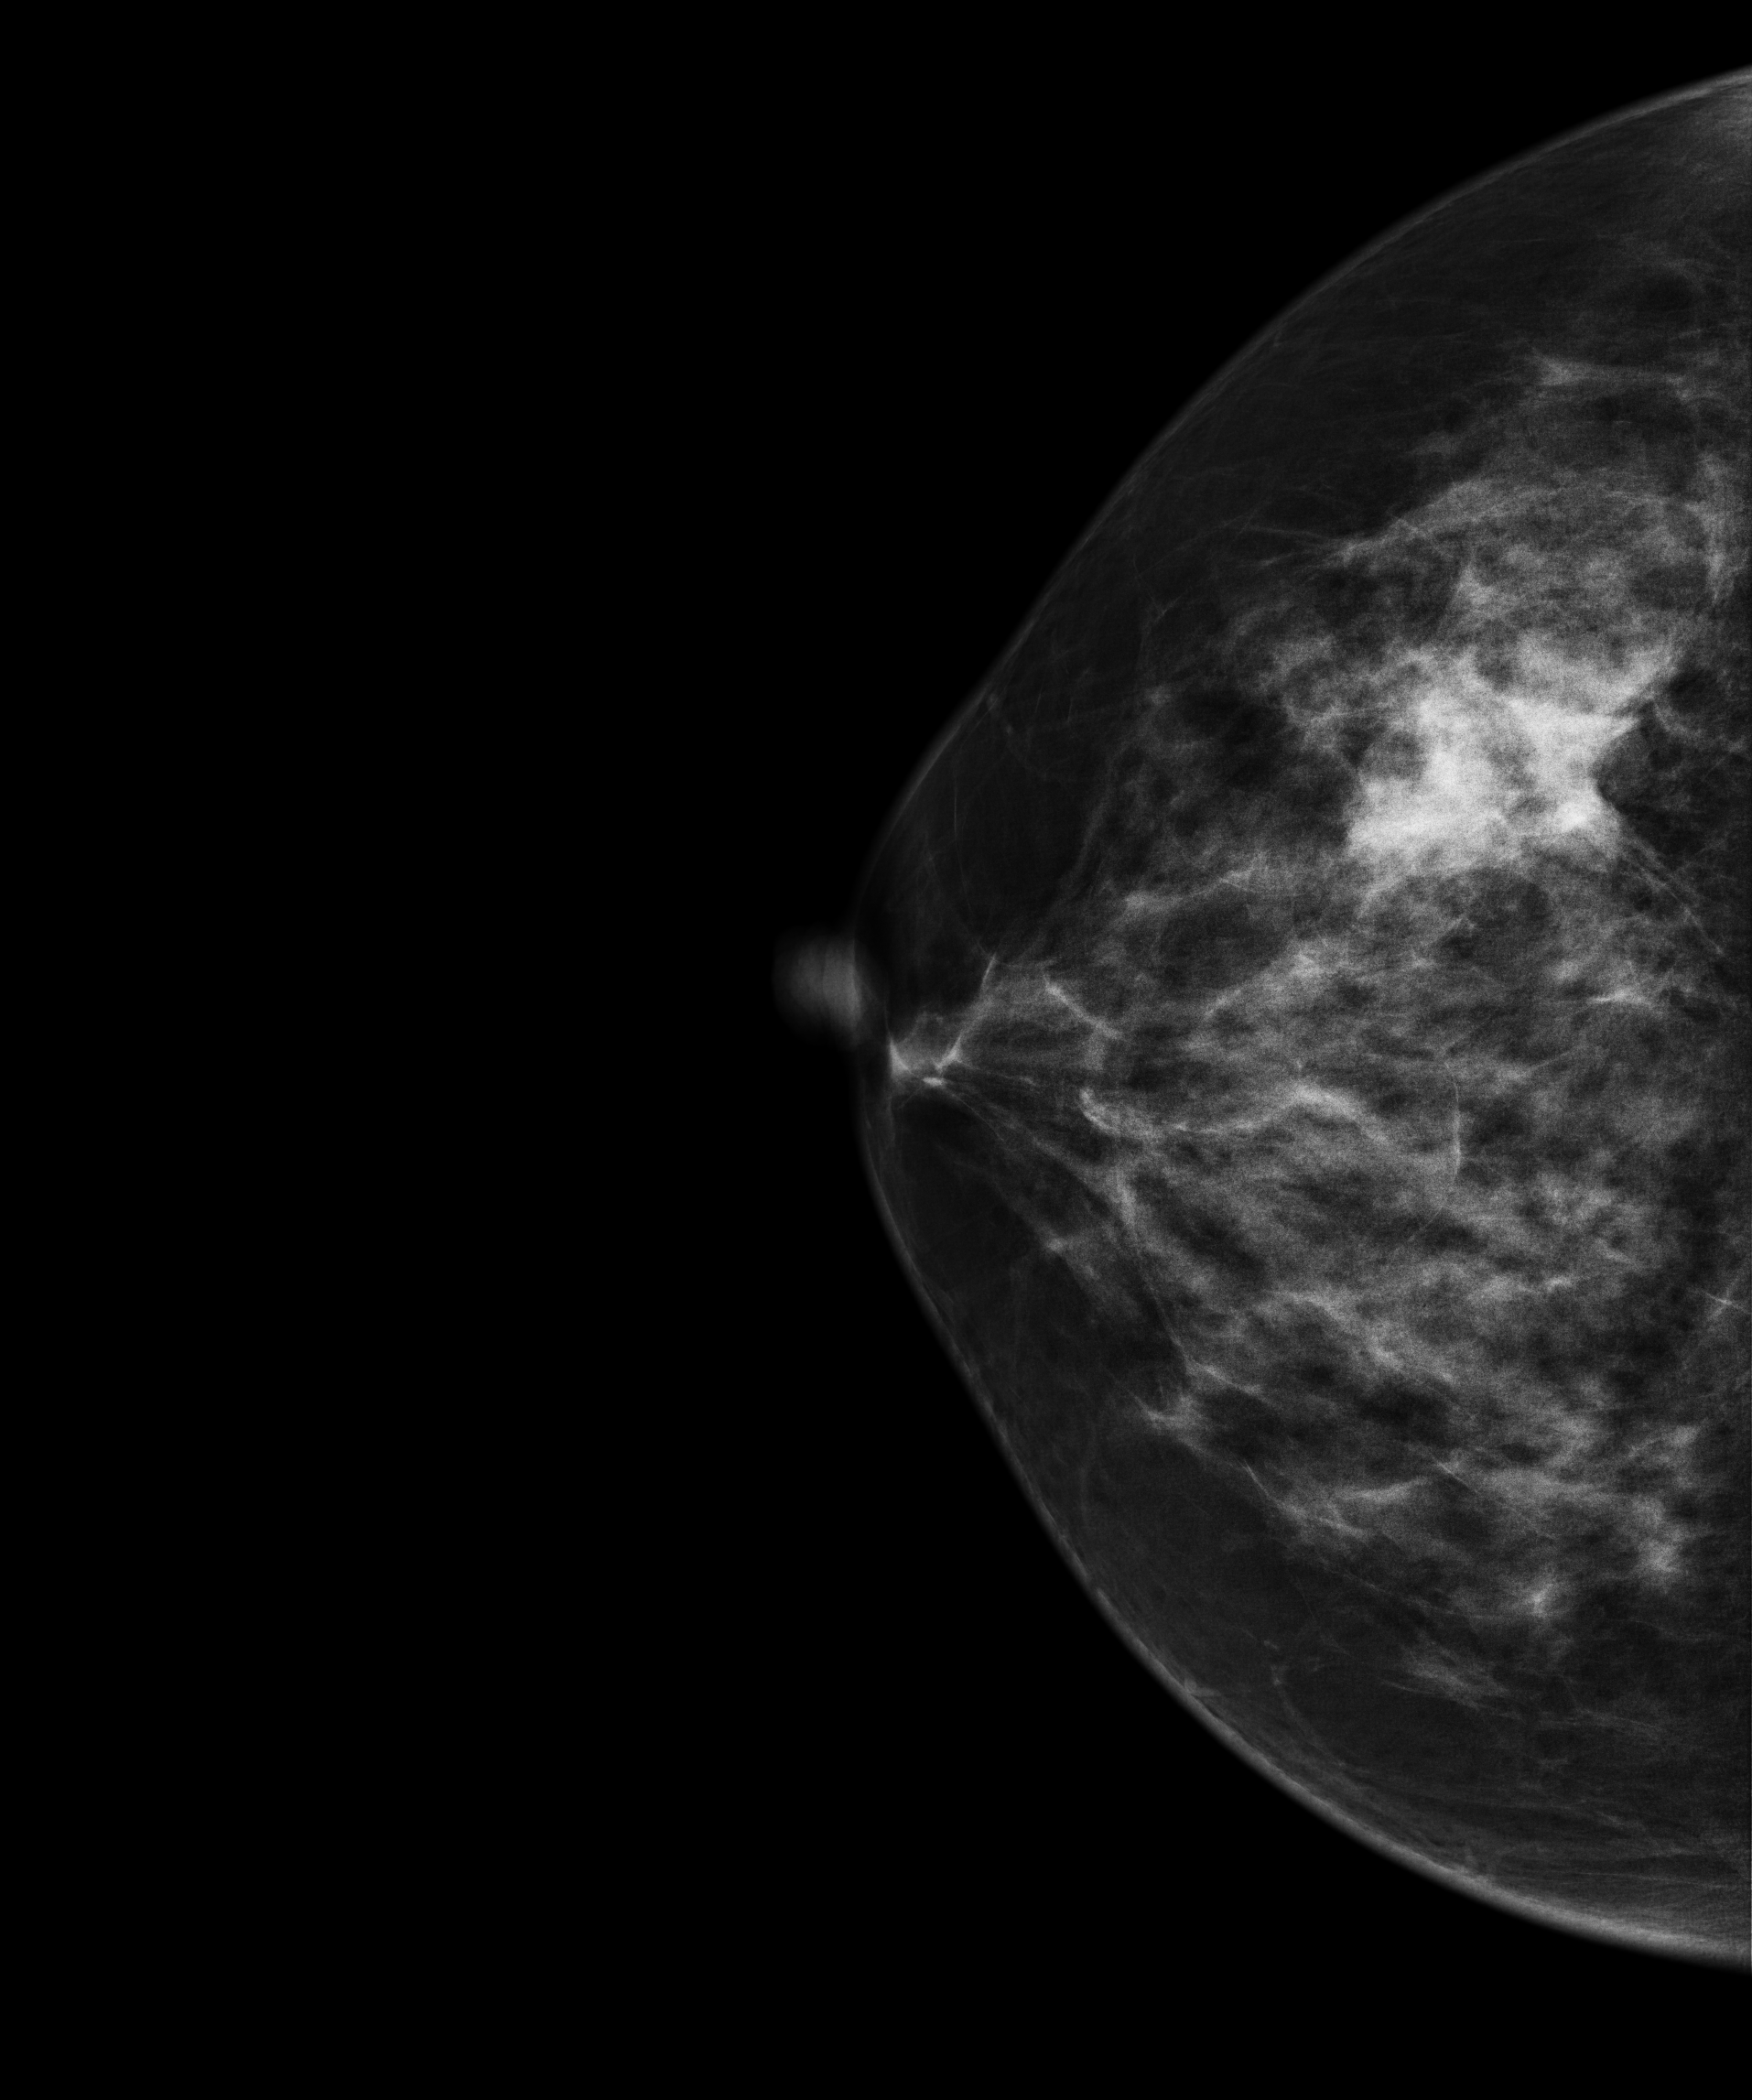
Mammogram, right breast, CC view. 49 y/o patient.
This breast has a mass, histologically confirmed malignant. Molecular subtype: triple-negative.